Digital mammography. Right breast, cranio-caudal projection. 32 y/o patient.
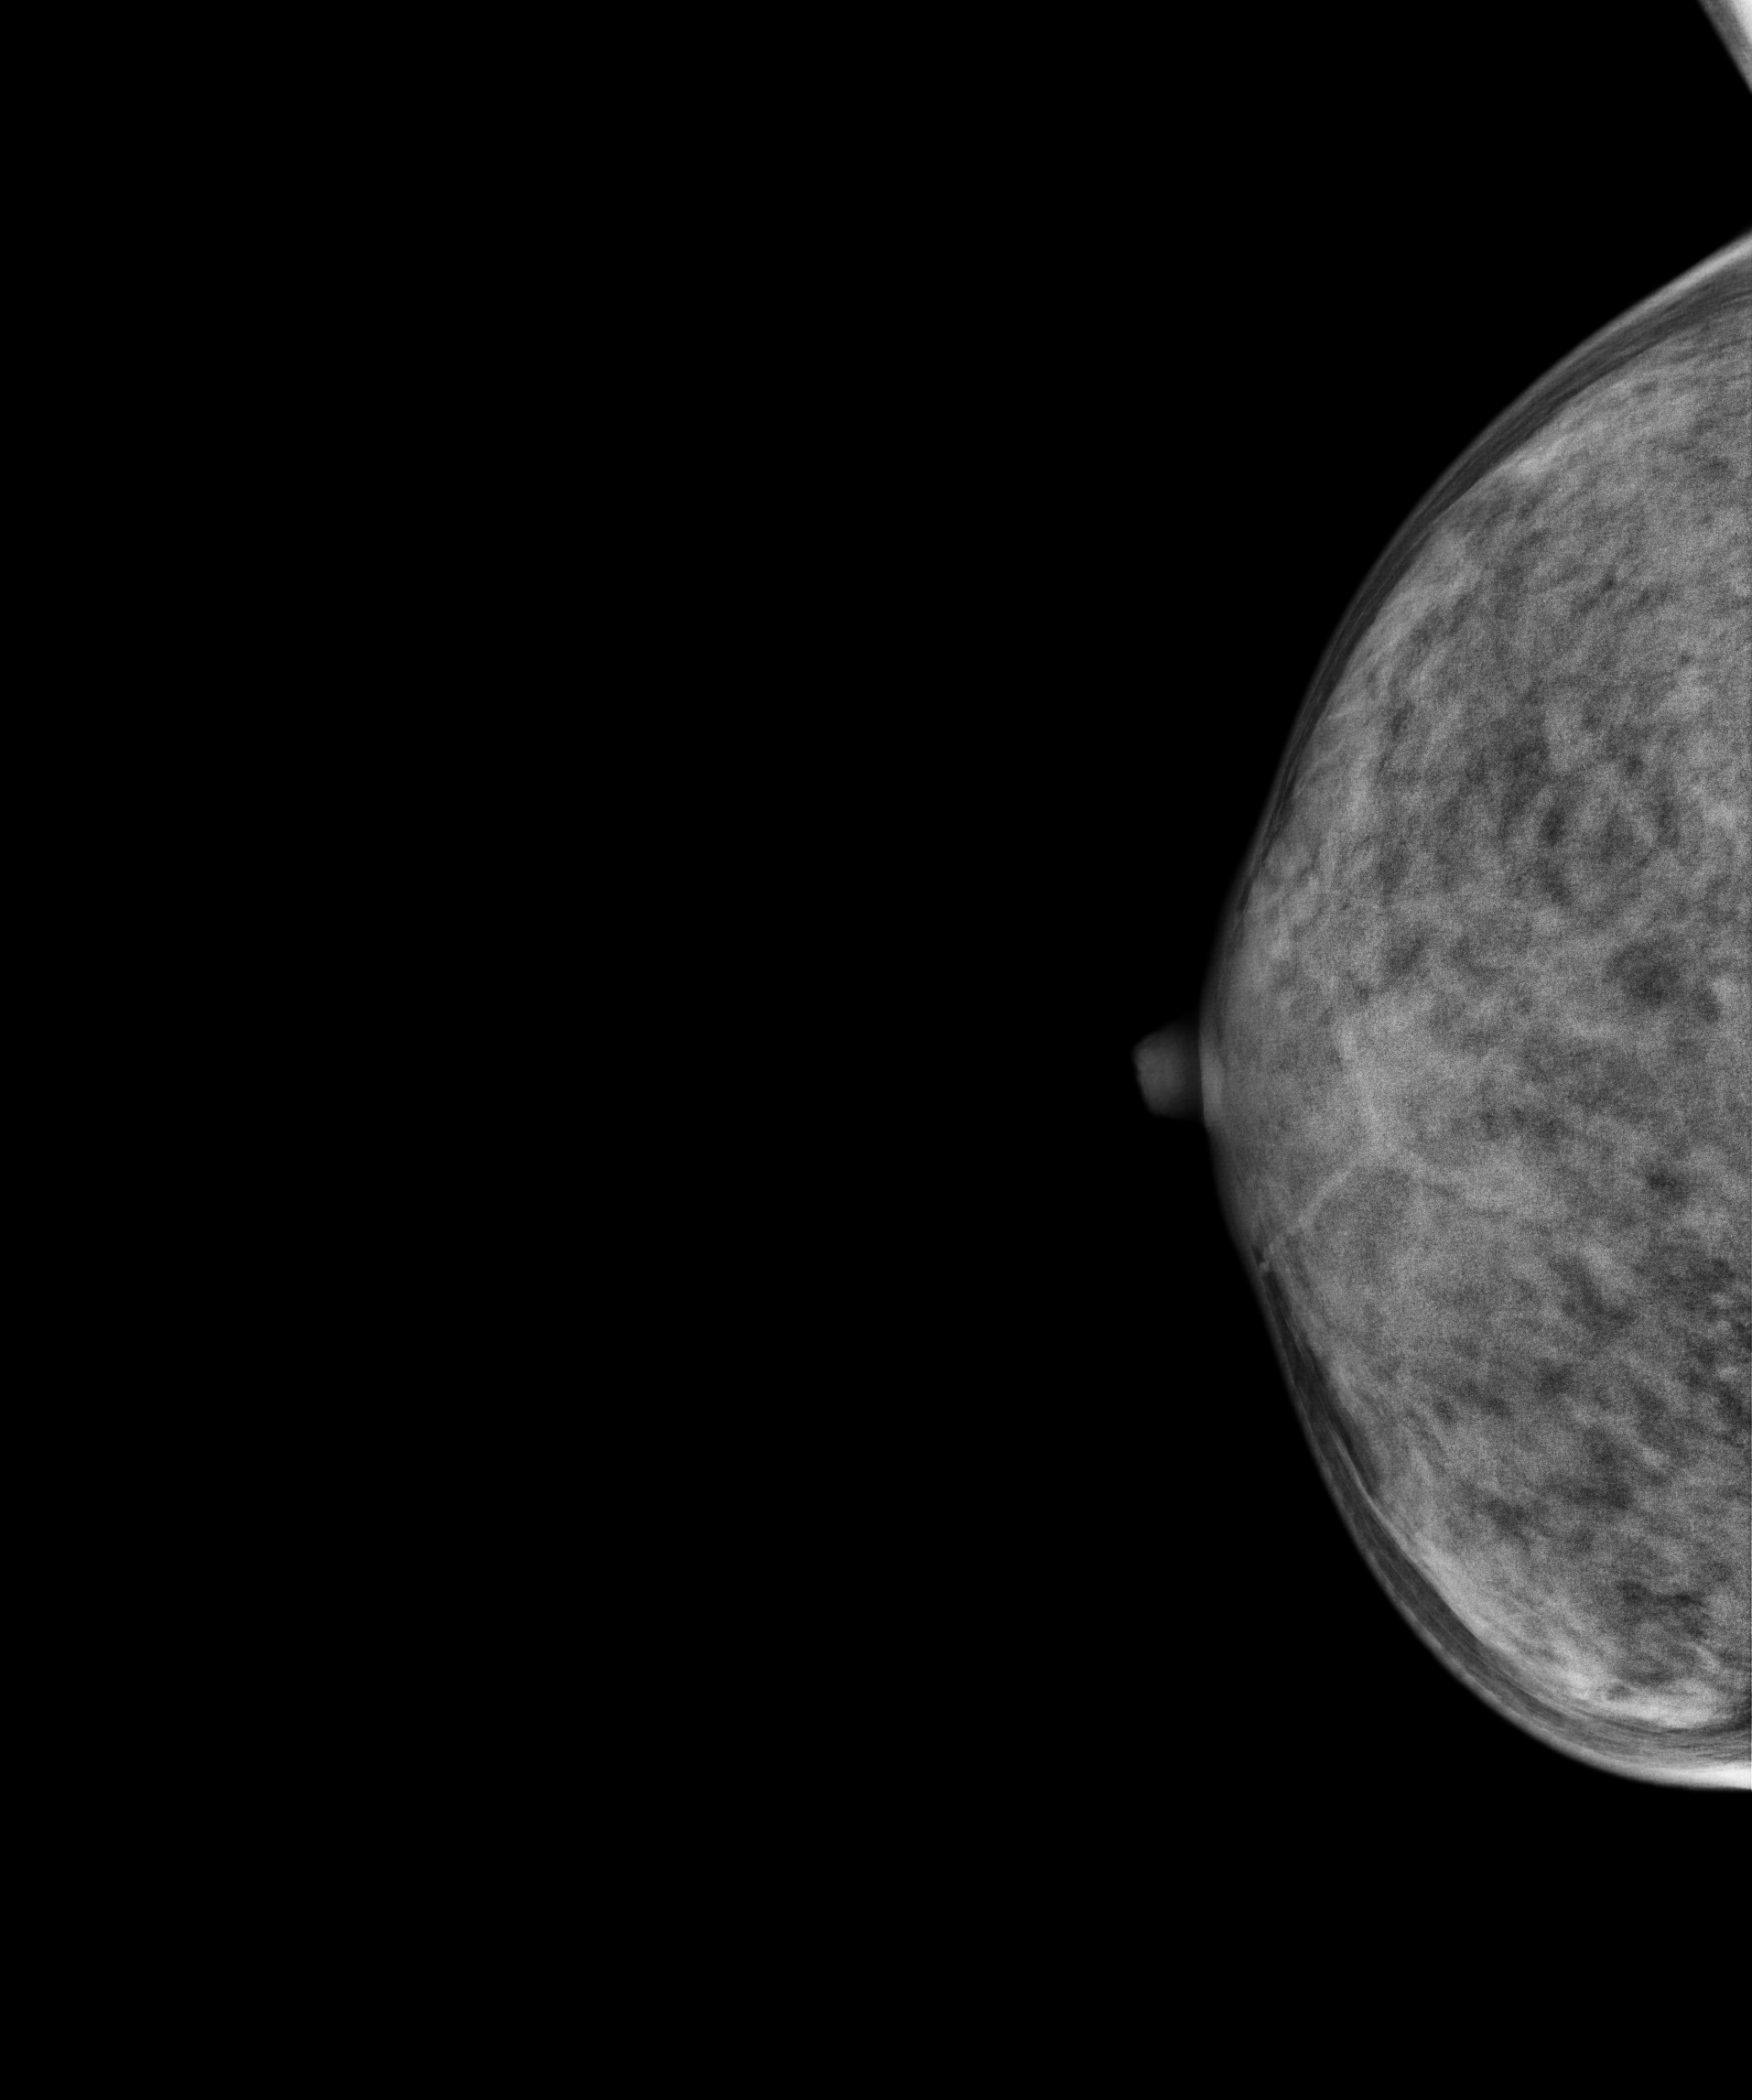
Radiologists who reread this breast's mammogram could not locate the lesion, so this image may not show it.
This breast has a mass, biopsy-confirmed benign.